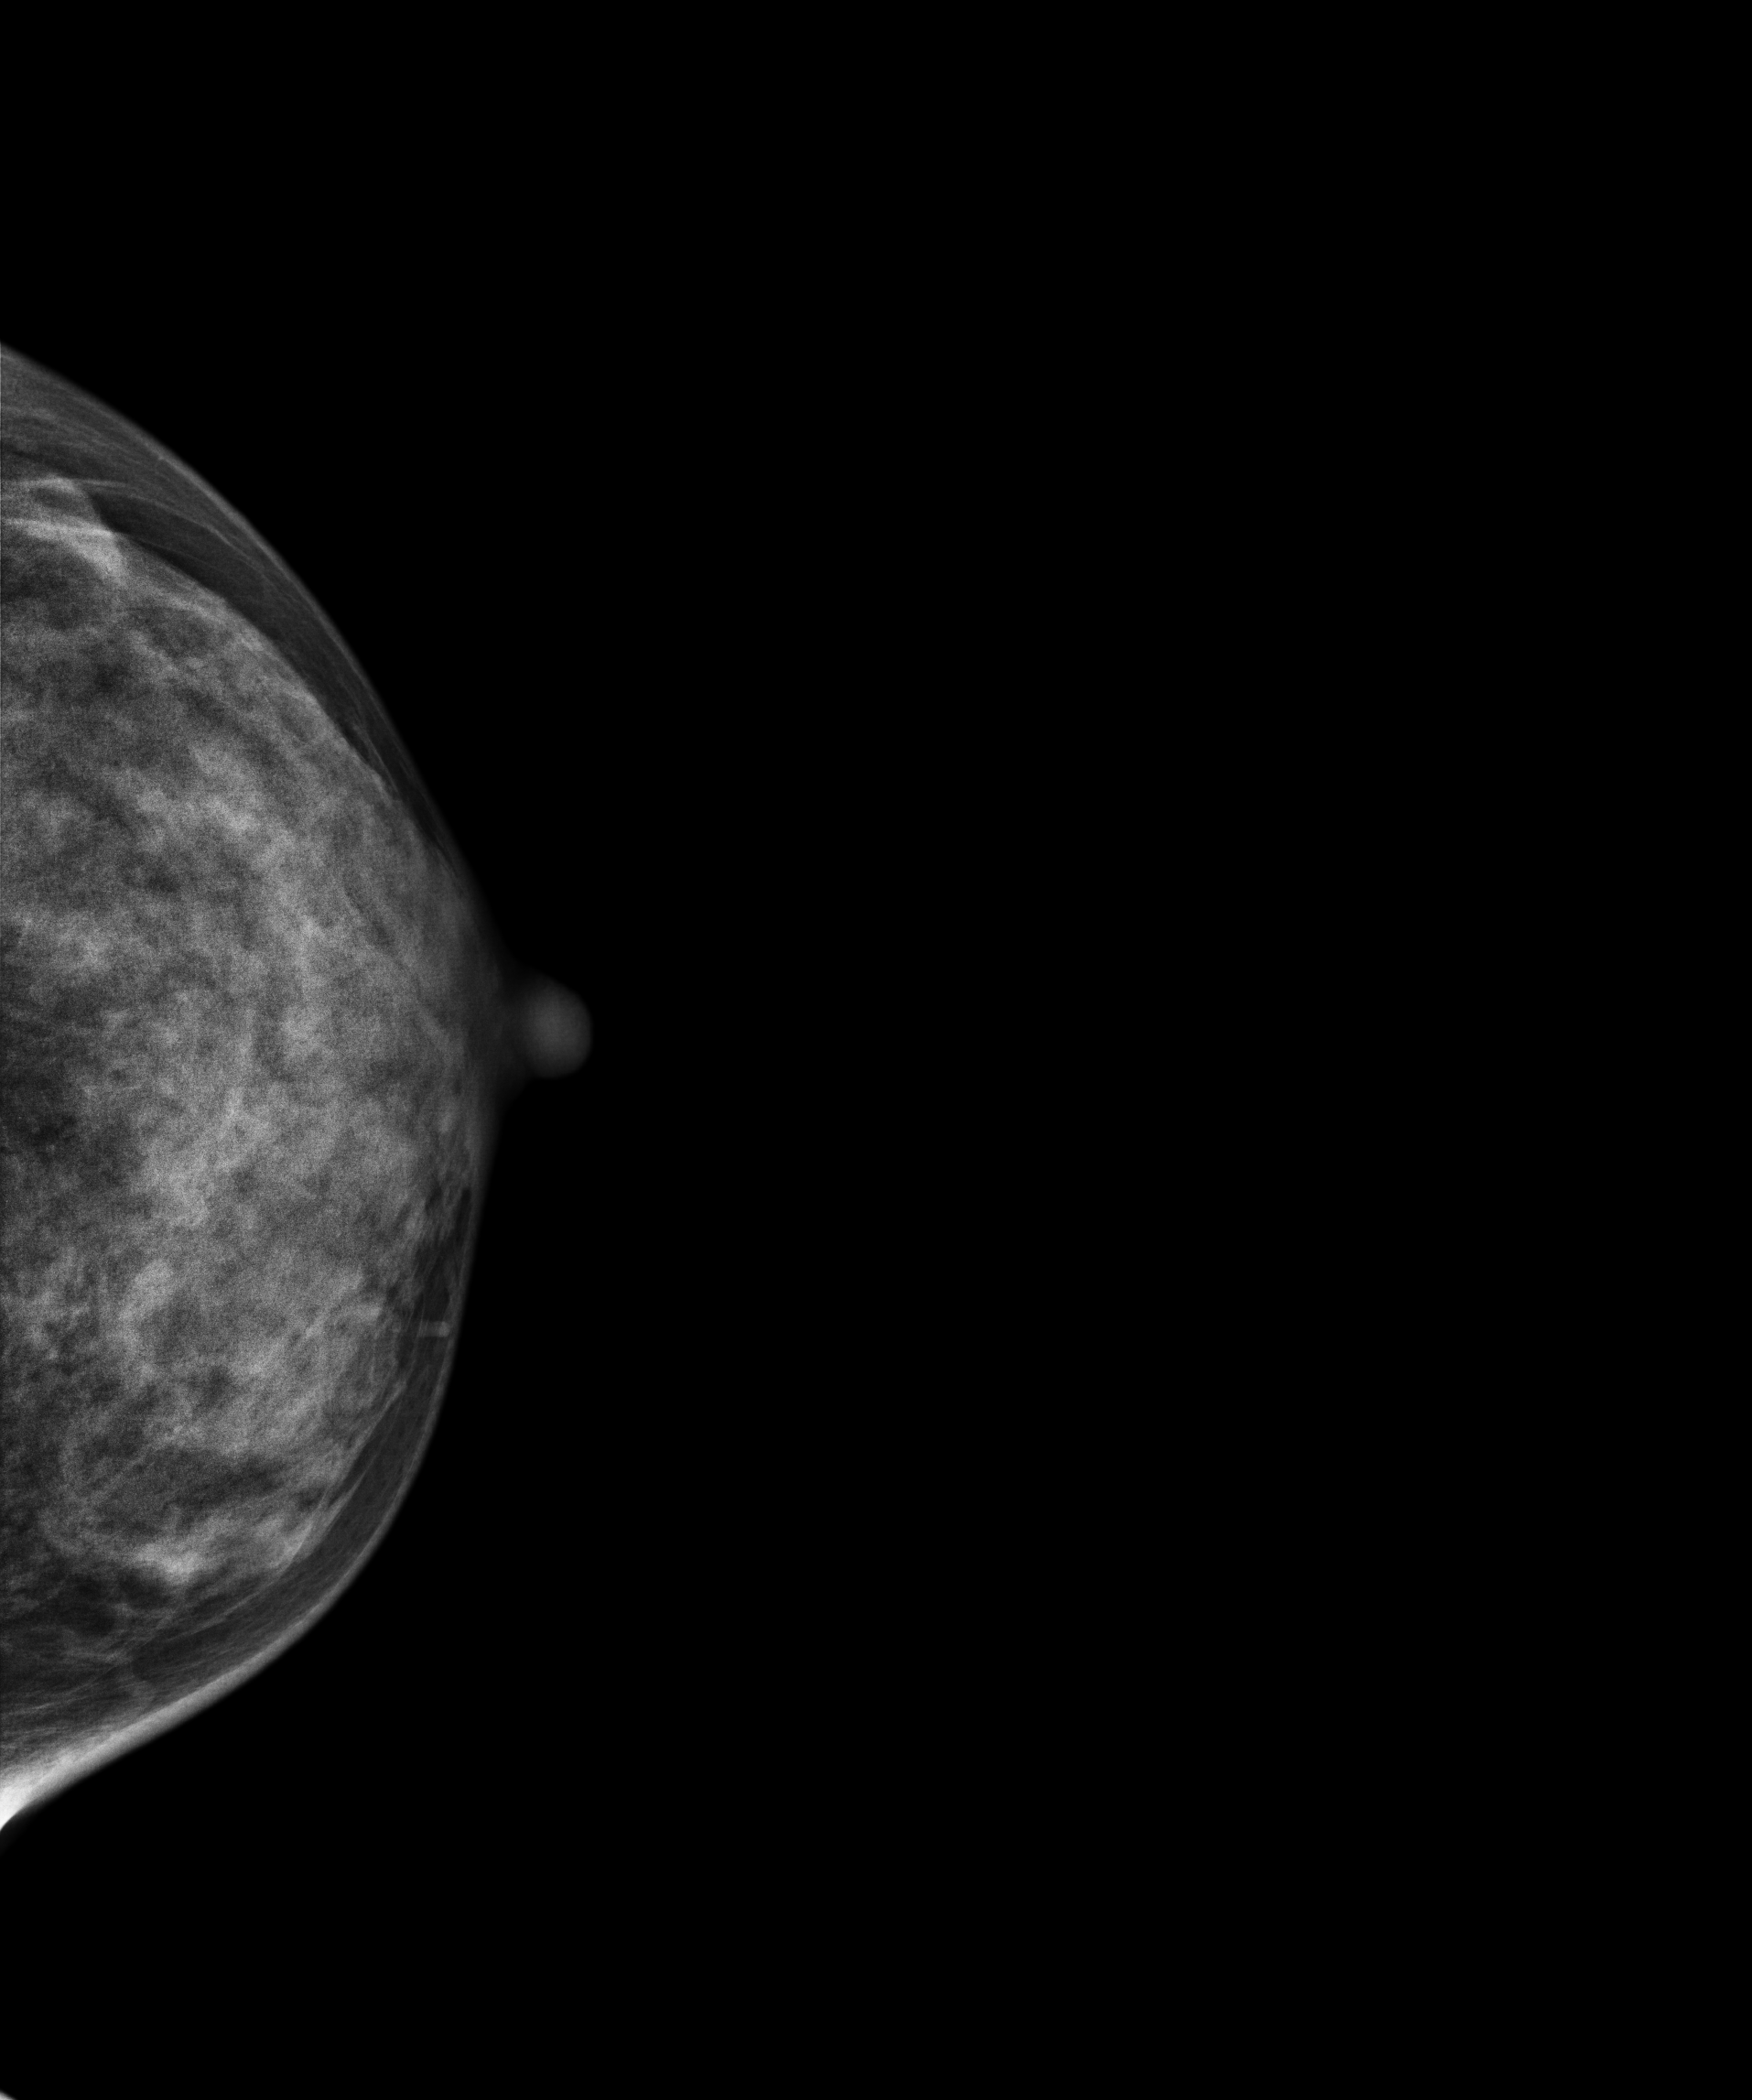
Mammogram — left CC. 33-year-old patient.
This breast has a mass, histologically confirmed malignant. Molecular subtype: luminal B.